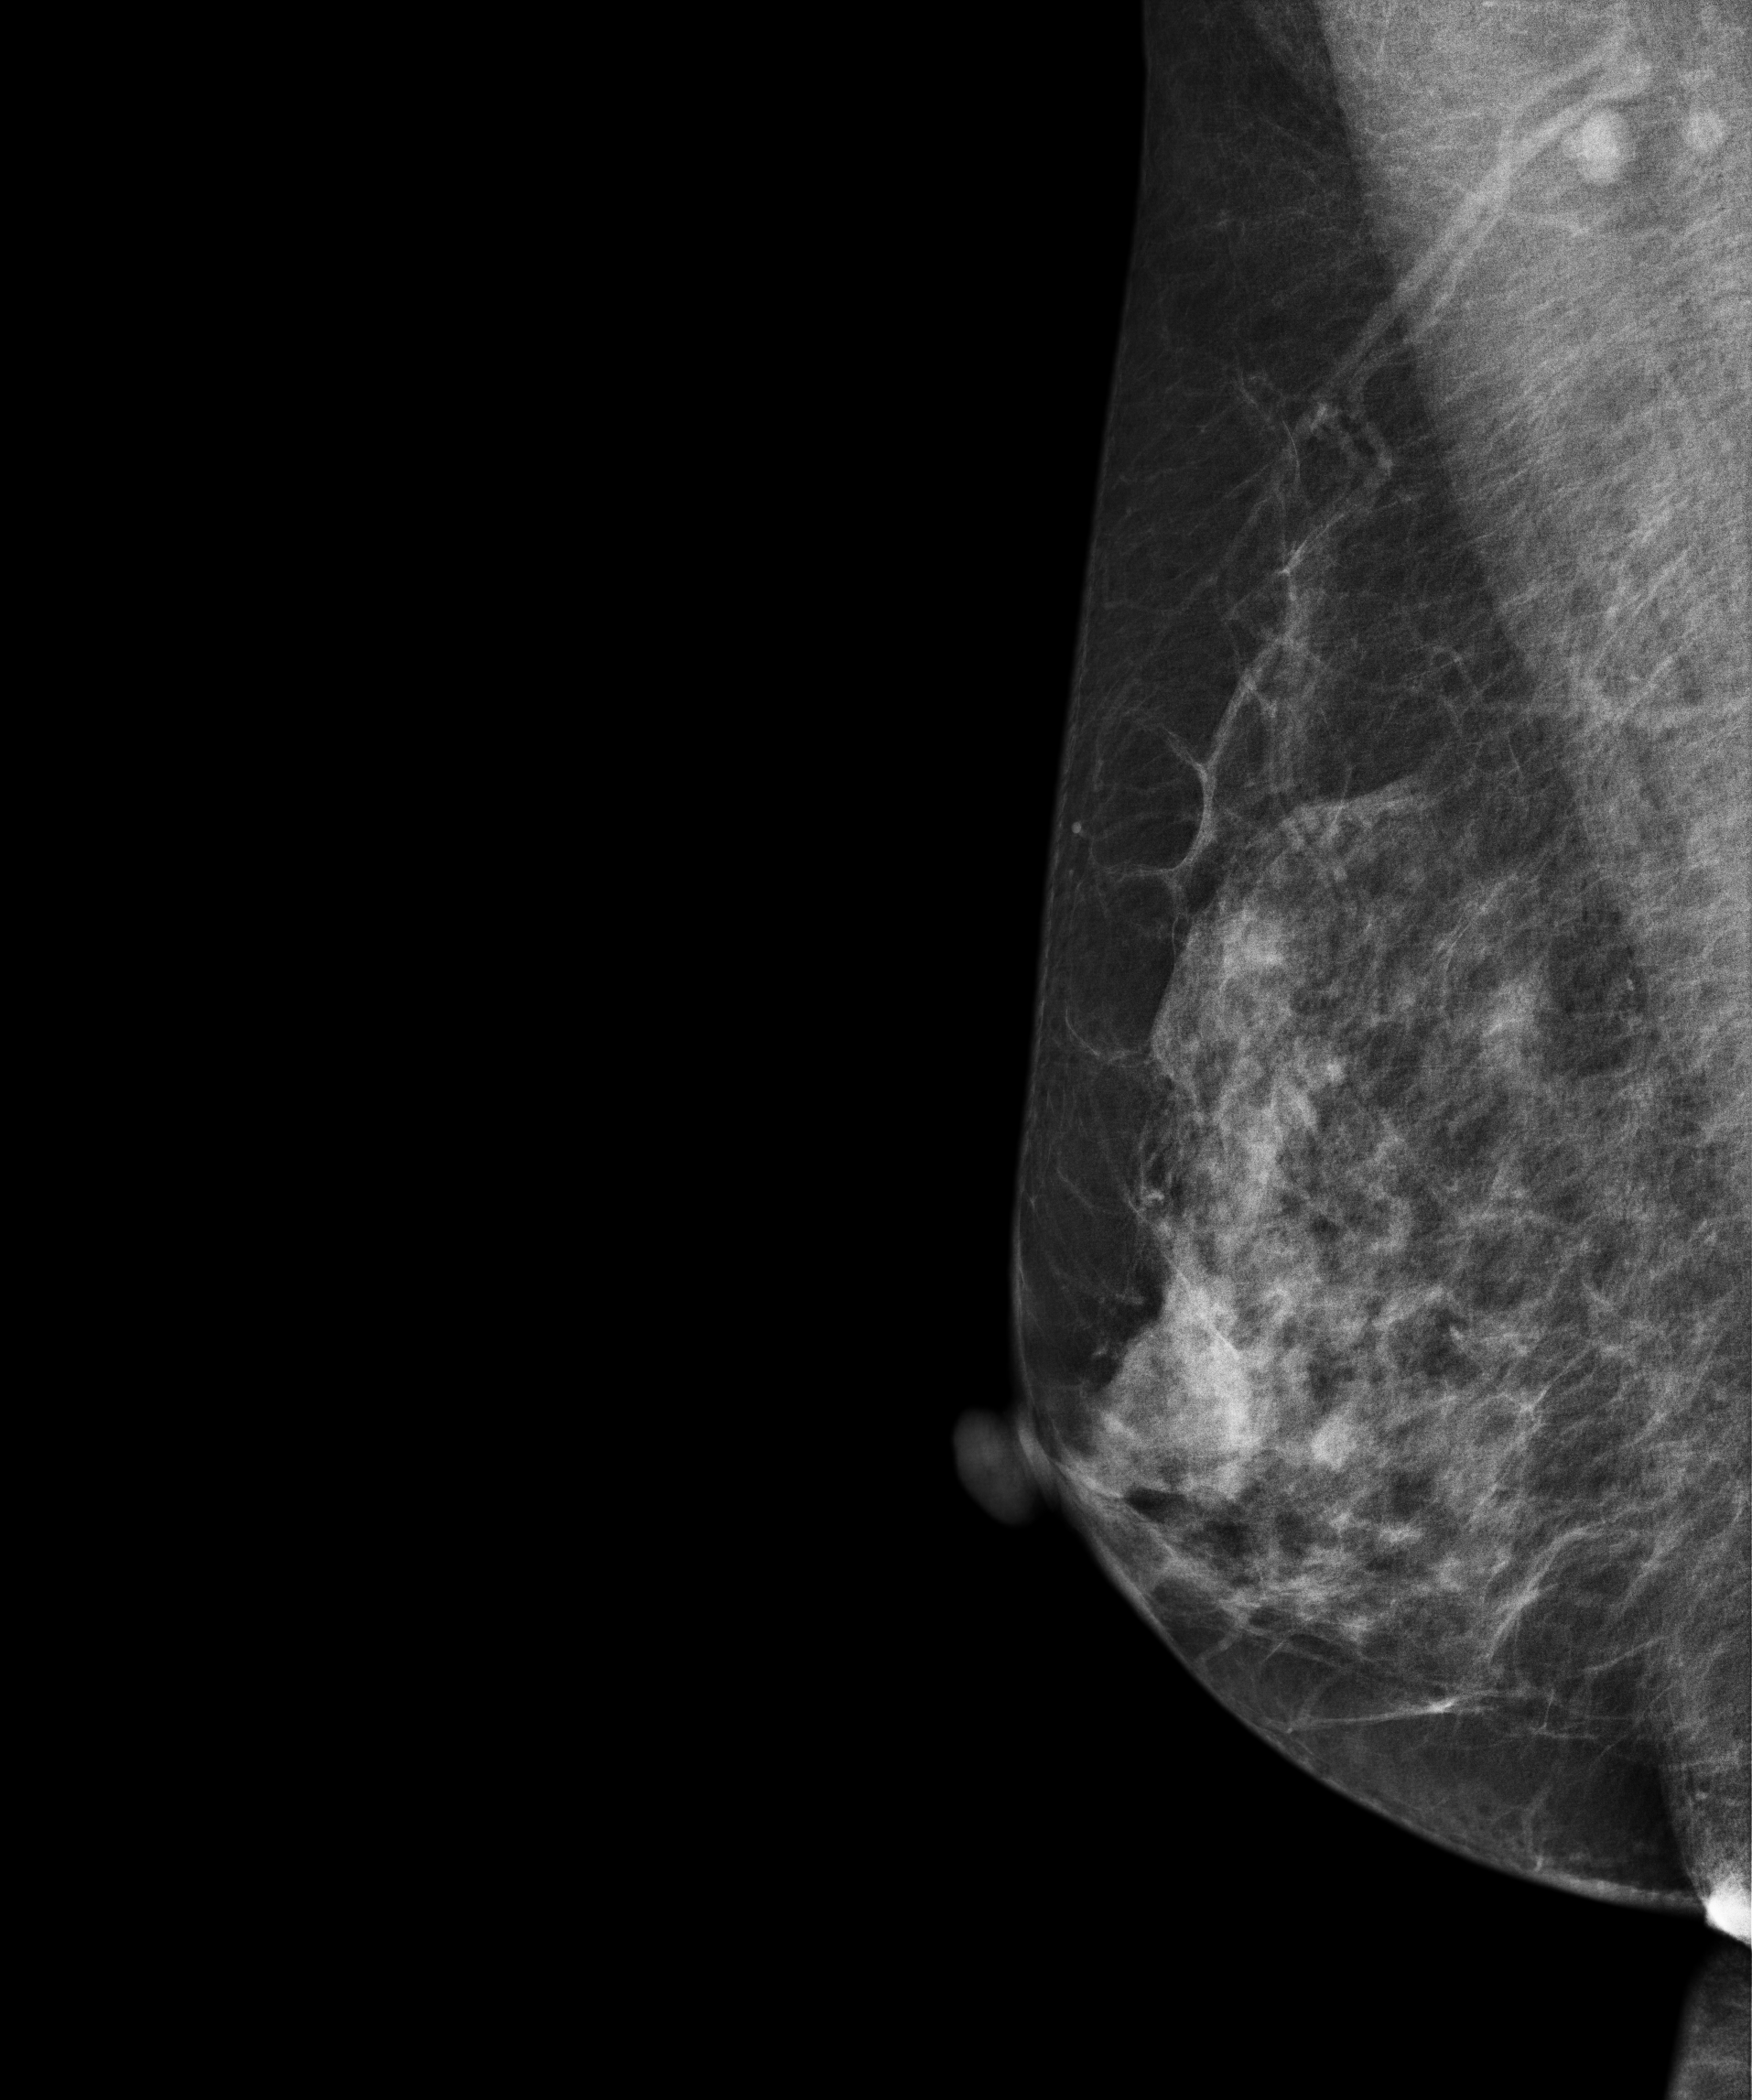
Digital mammography. Right breast, medio-lateral oblique projection. Patient age 63.
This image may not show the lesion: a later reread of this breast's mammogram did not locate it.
This breast has calcifications, pathology-confirmed benign.